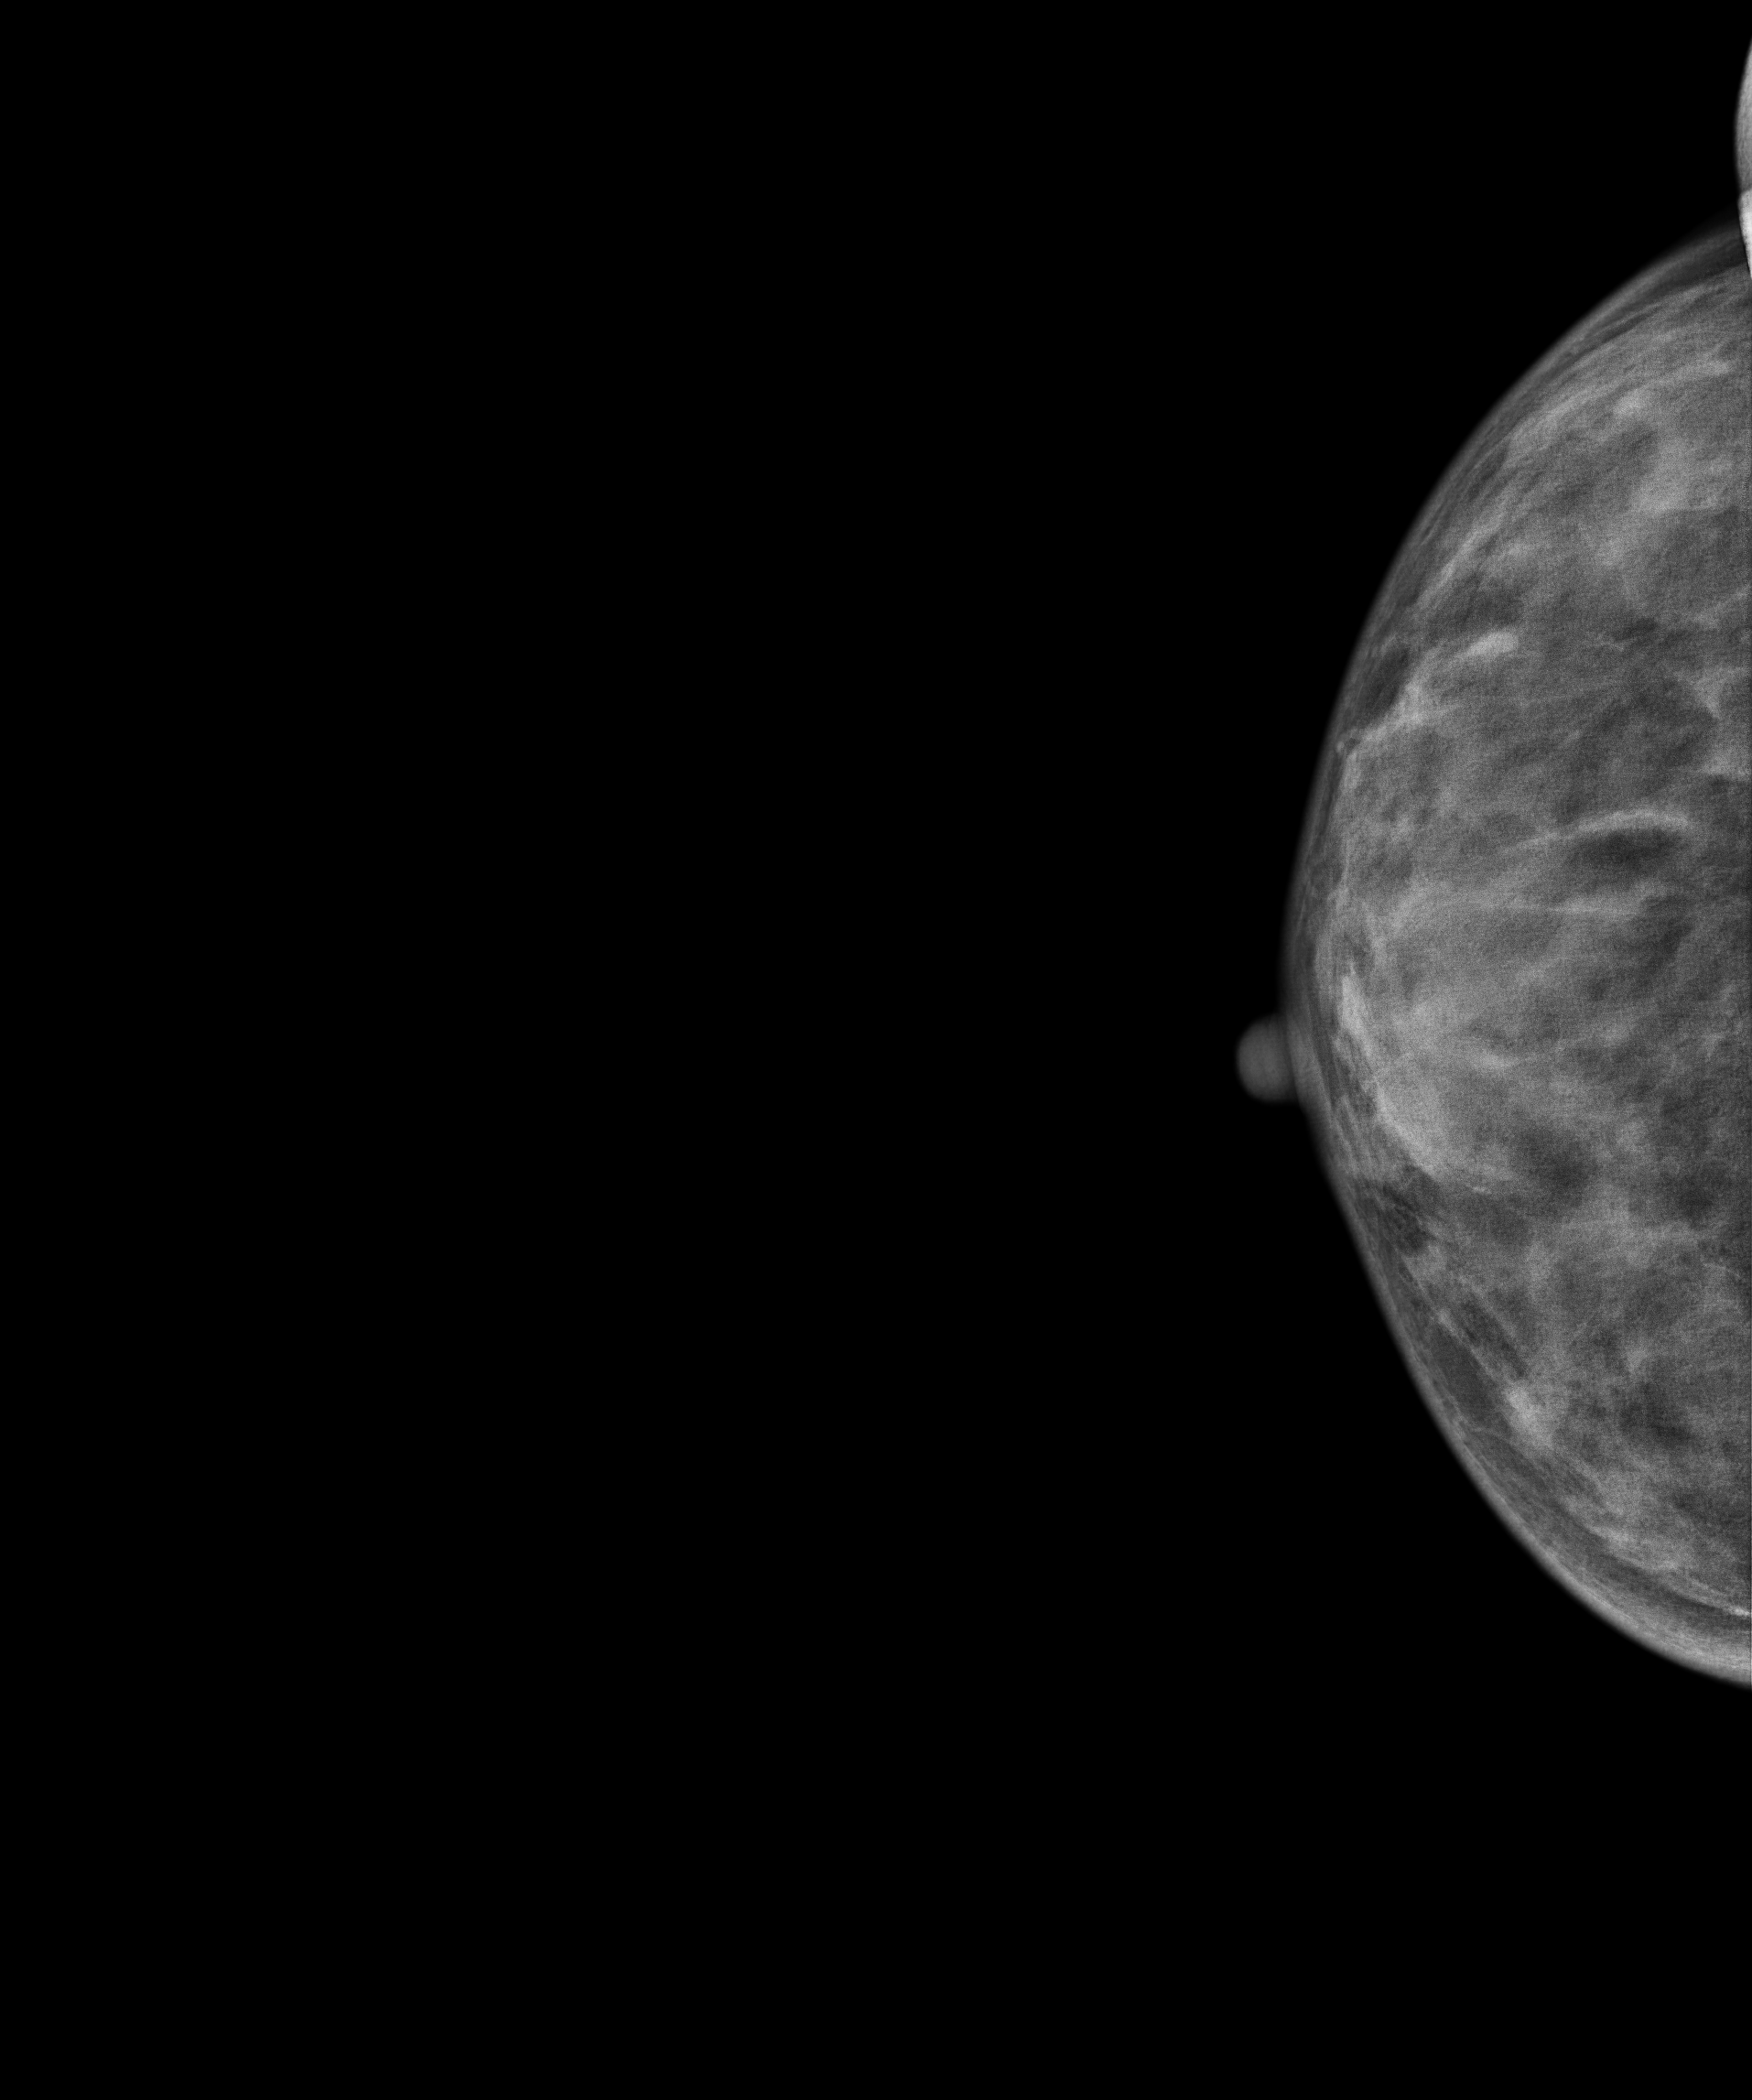
CC mammogram of the right breast. 36 y/o patient.
Contralateral breast — no documented abnormality on this side.